Mammogram, left breast, cranio-caudal view. 43 y/o patient.
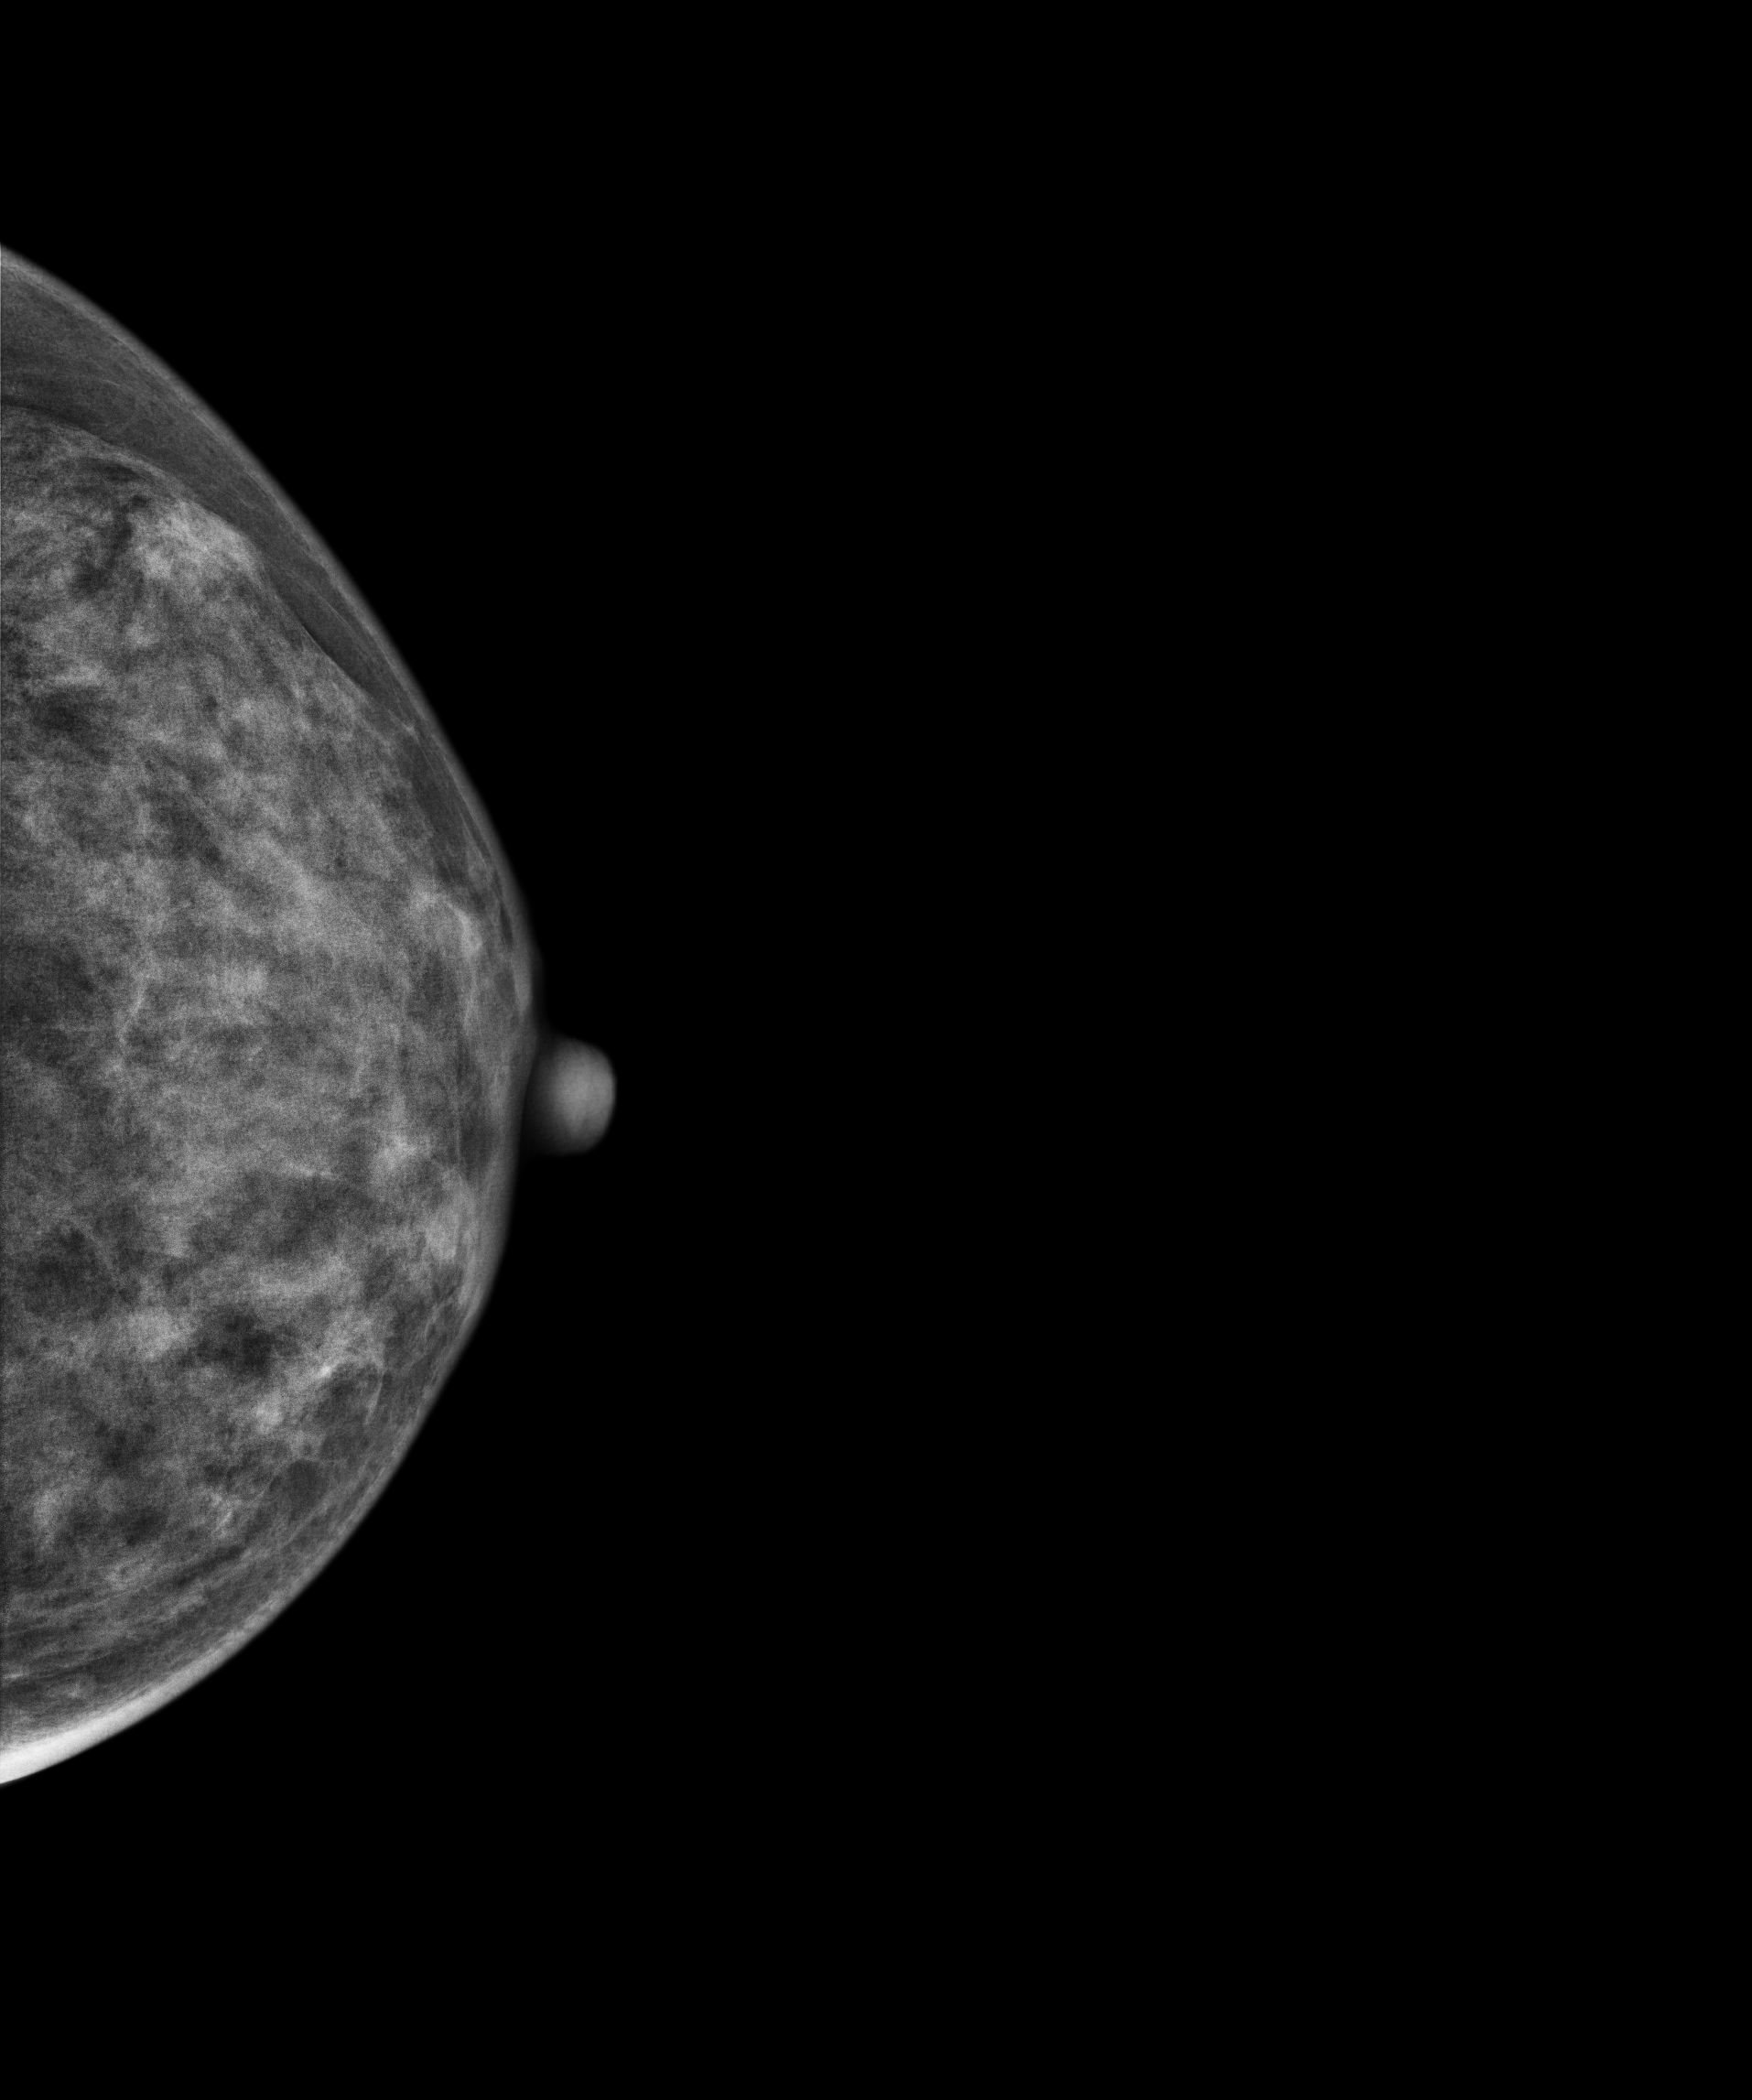
Contralateral breast — no documented abnormality on this side.